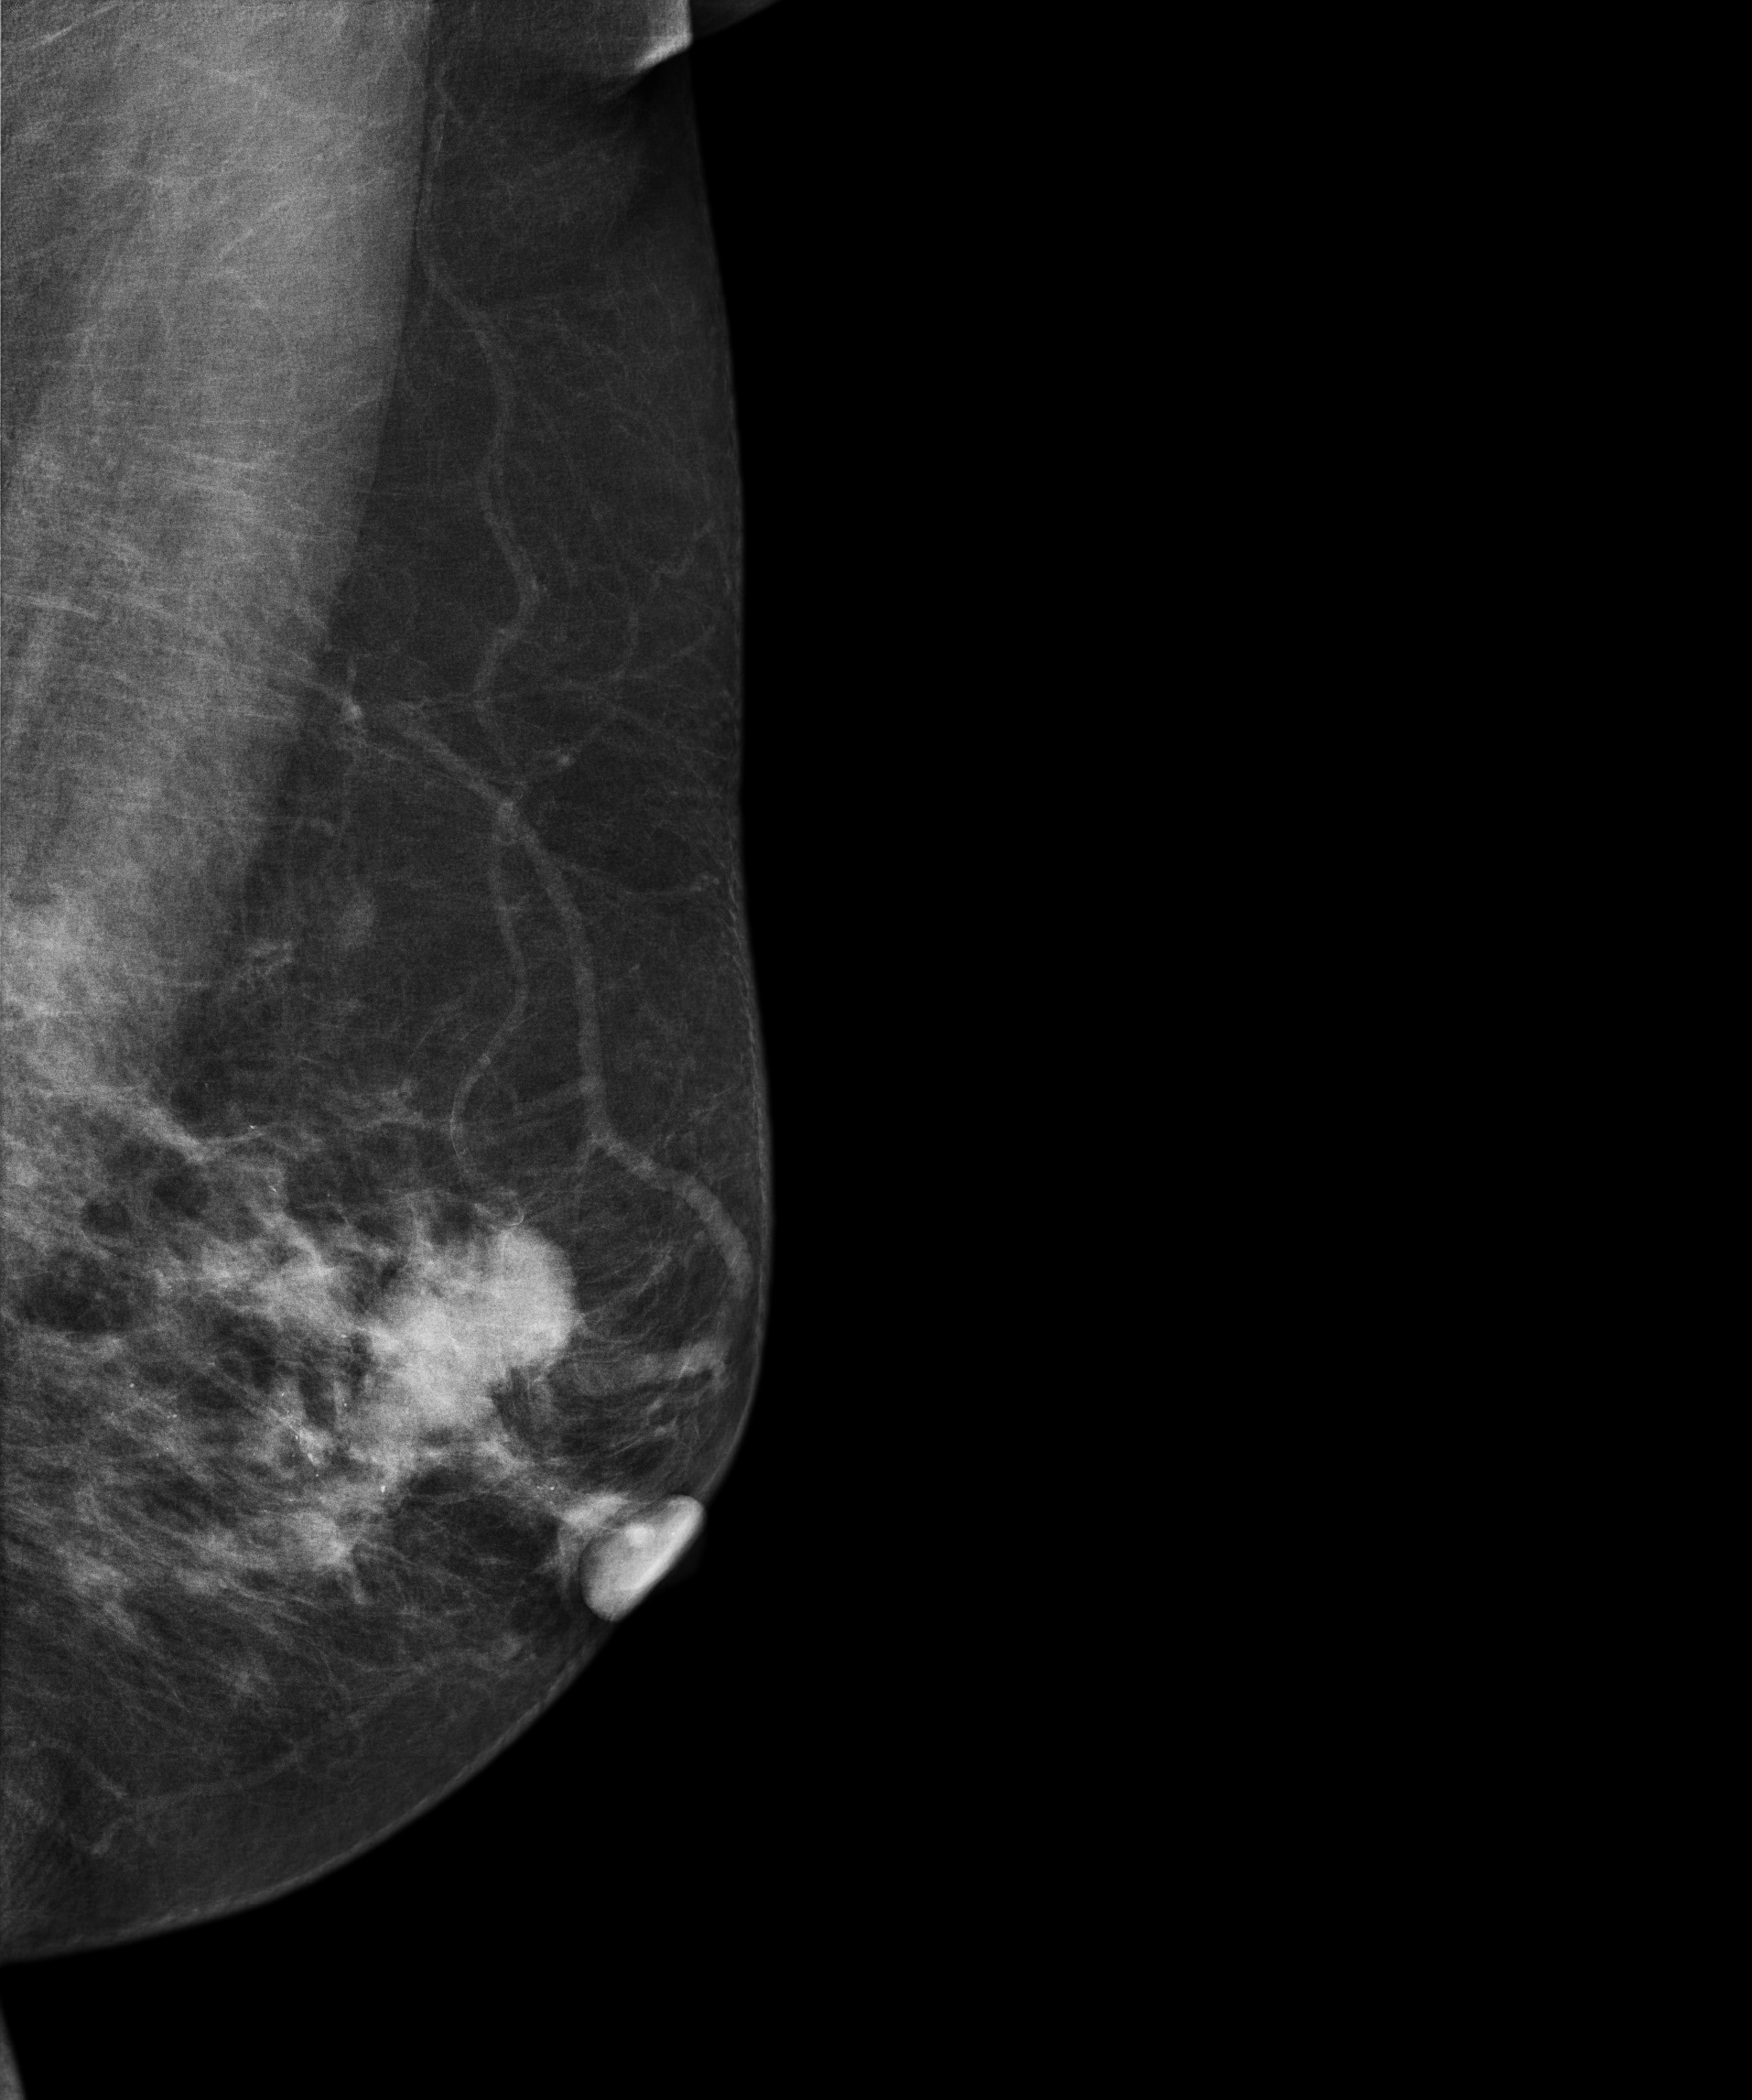
MLO mammogram of the left breast. Patient age 78.
This breast has a mass and calcifications, biopsy-confirmed malignant.